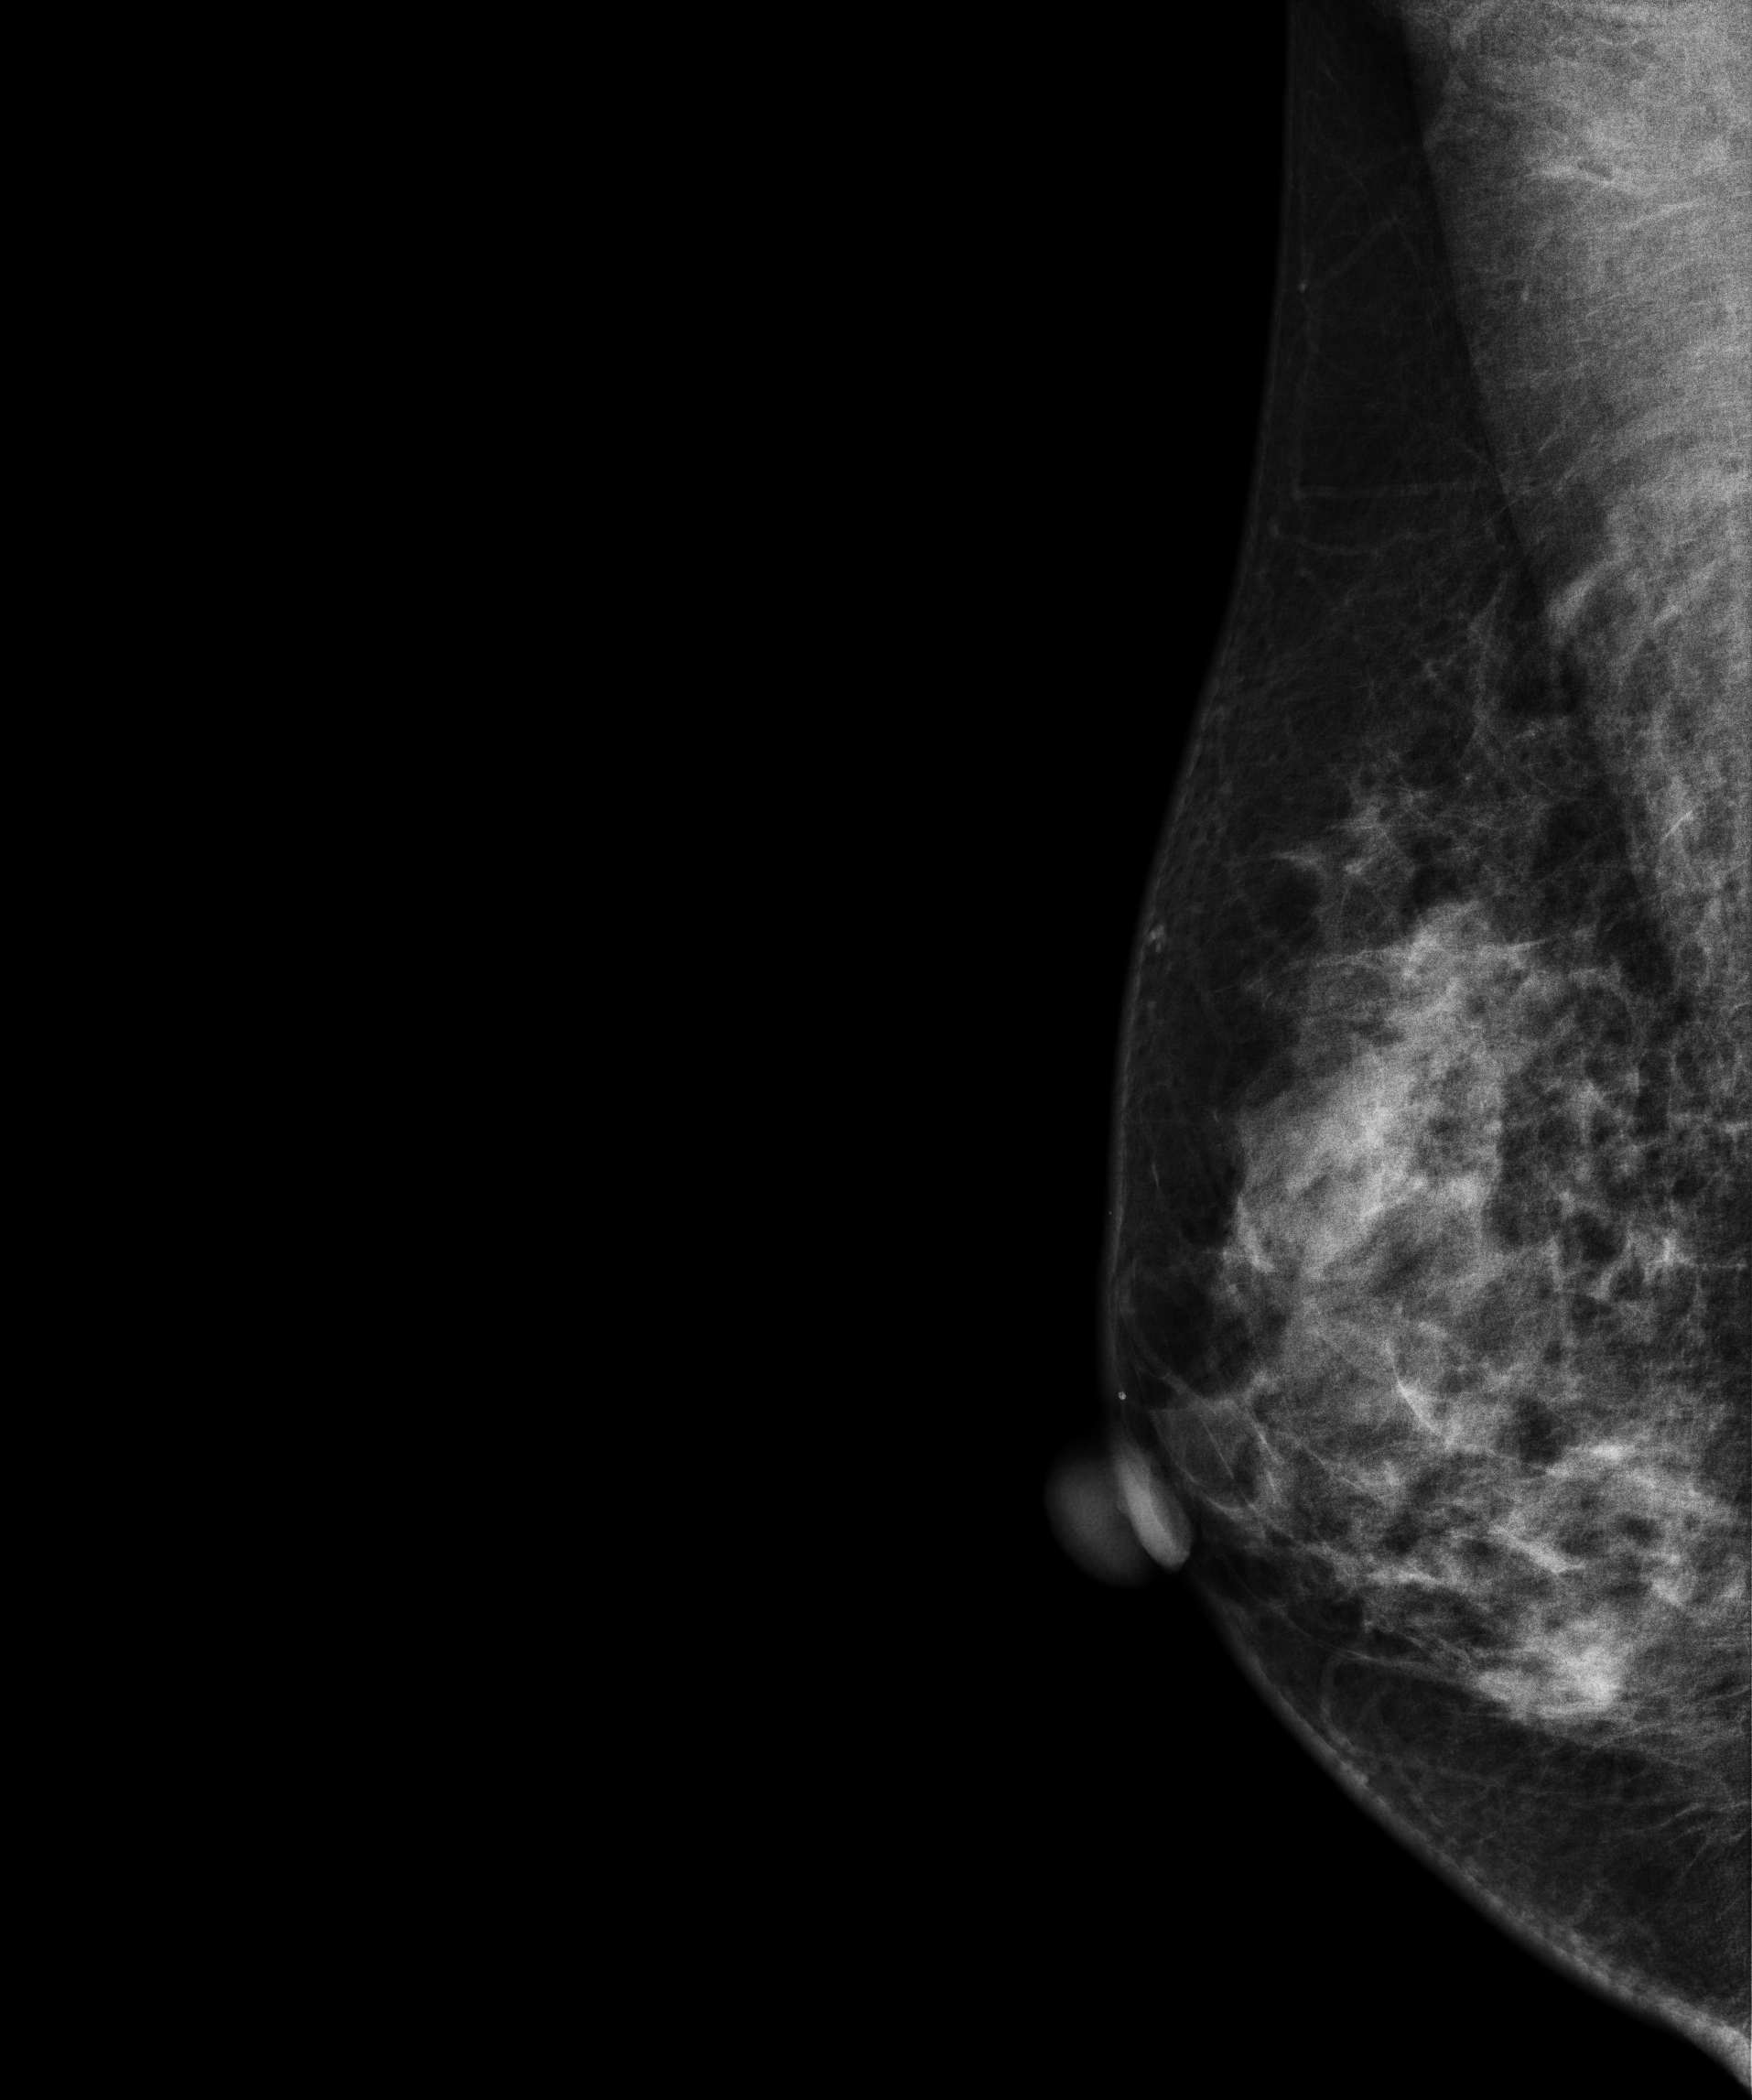
Mammogram — right MLO. 53 y/o patient.
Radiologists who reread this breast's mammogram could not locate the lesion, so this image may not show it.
This breast has a mass, biopsy-proven benign.